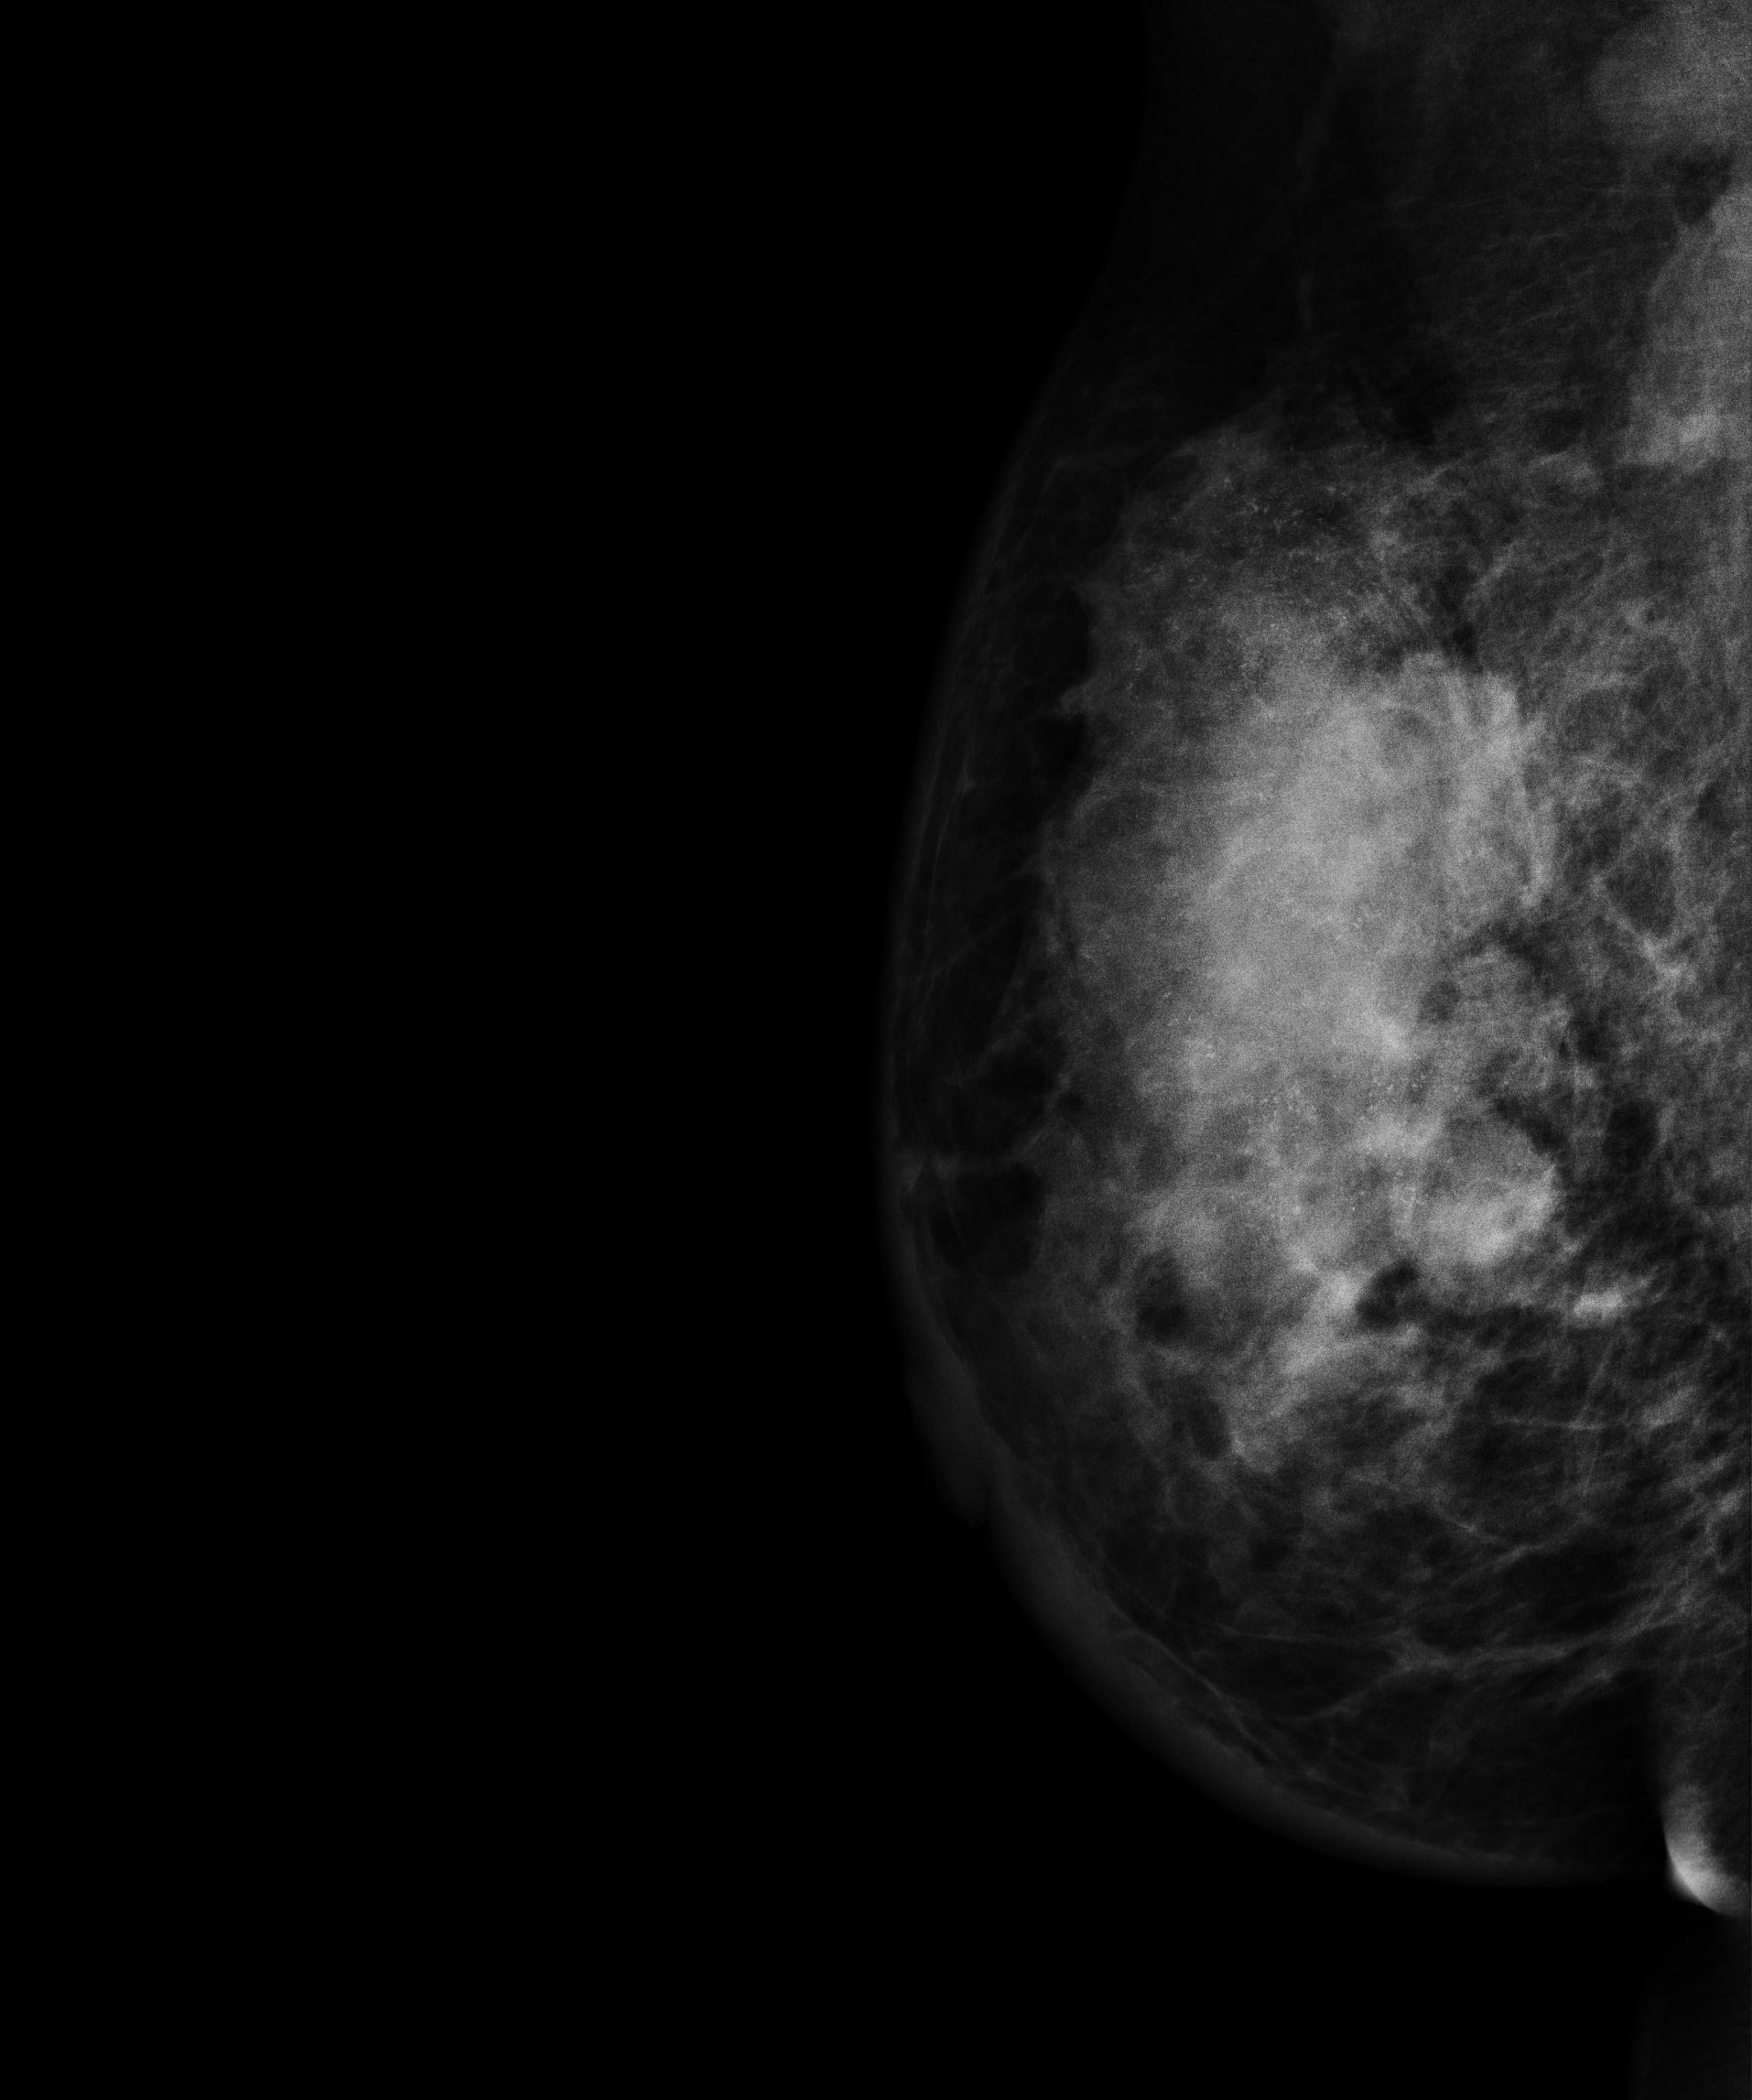
MLO mammogram of the right breast. 30 y/o patient.
This breast has a mass and calcifications, biopsy-proven malignant. Molecular subtype: HER2-enriched.